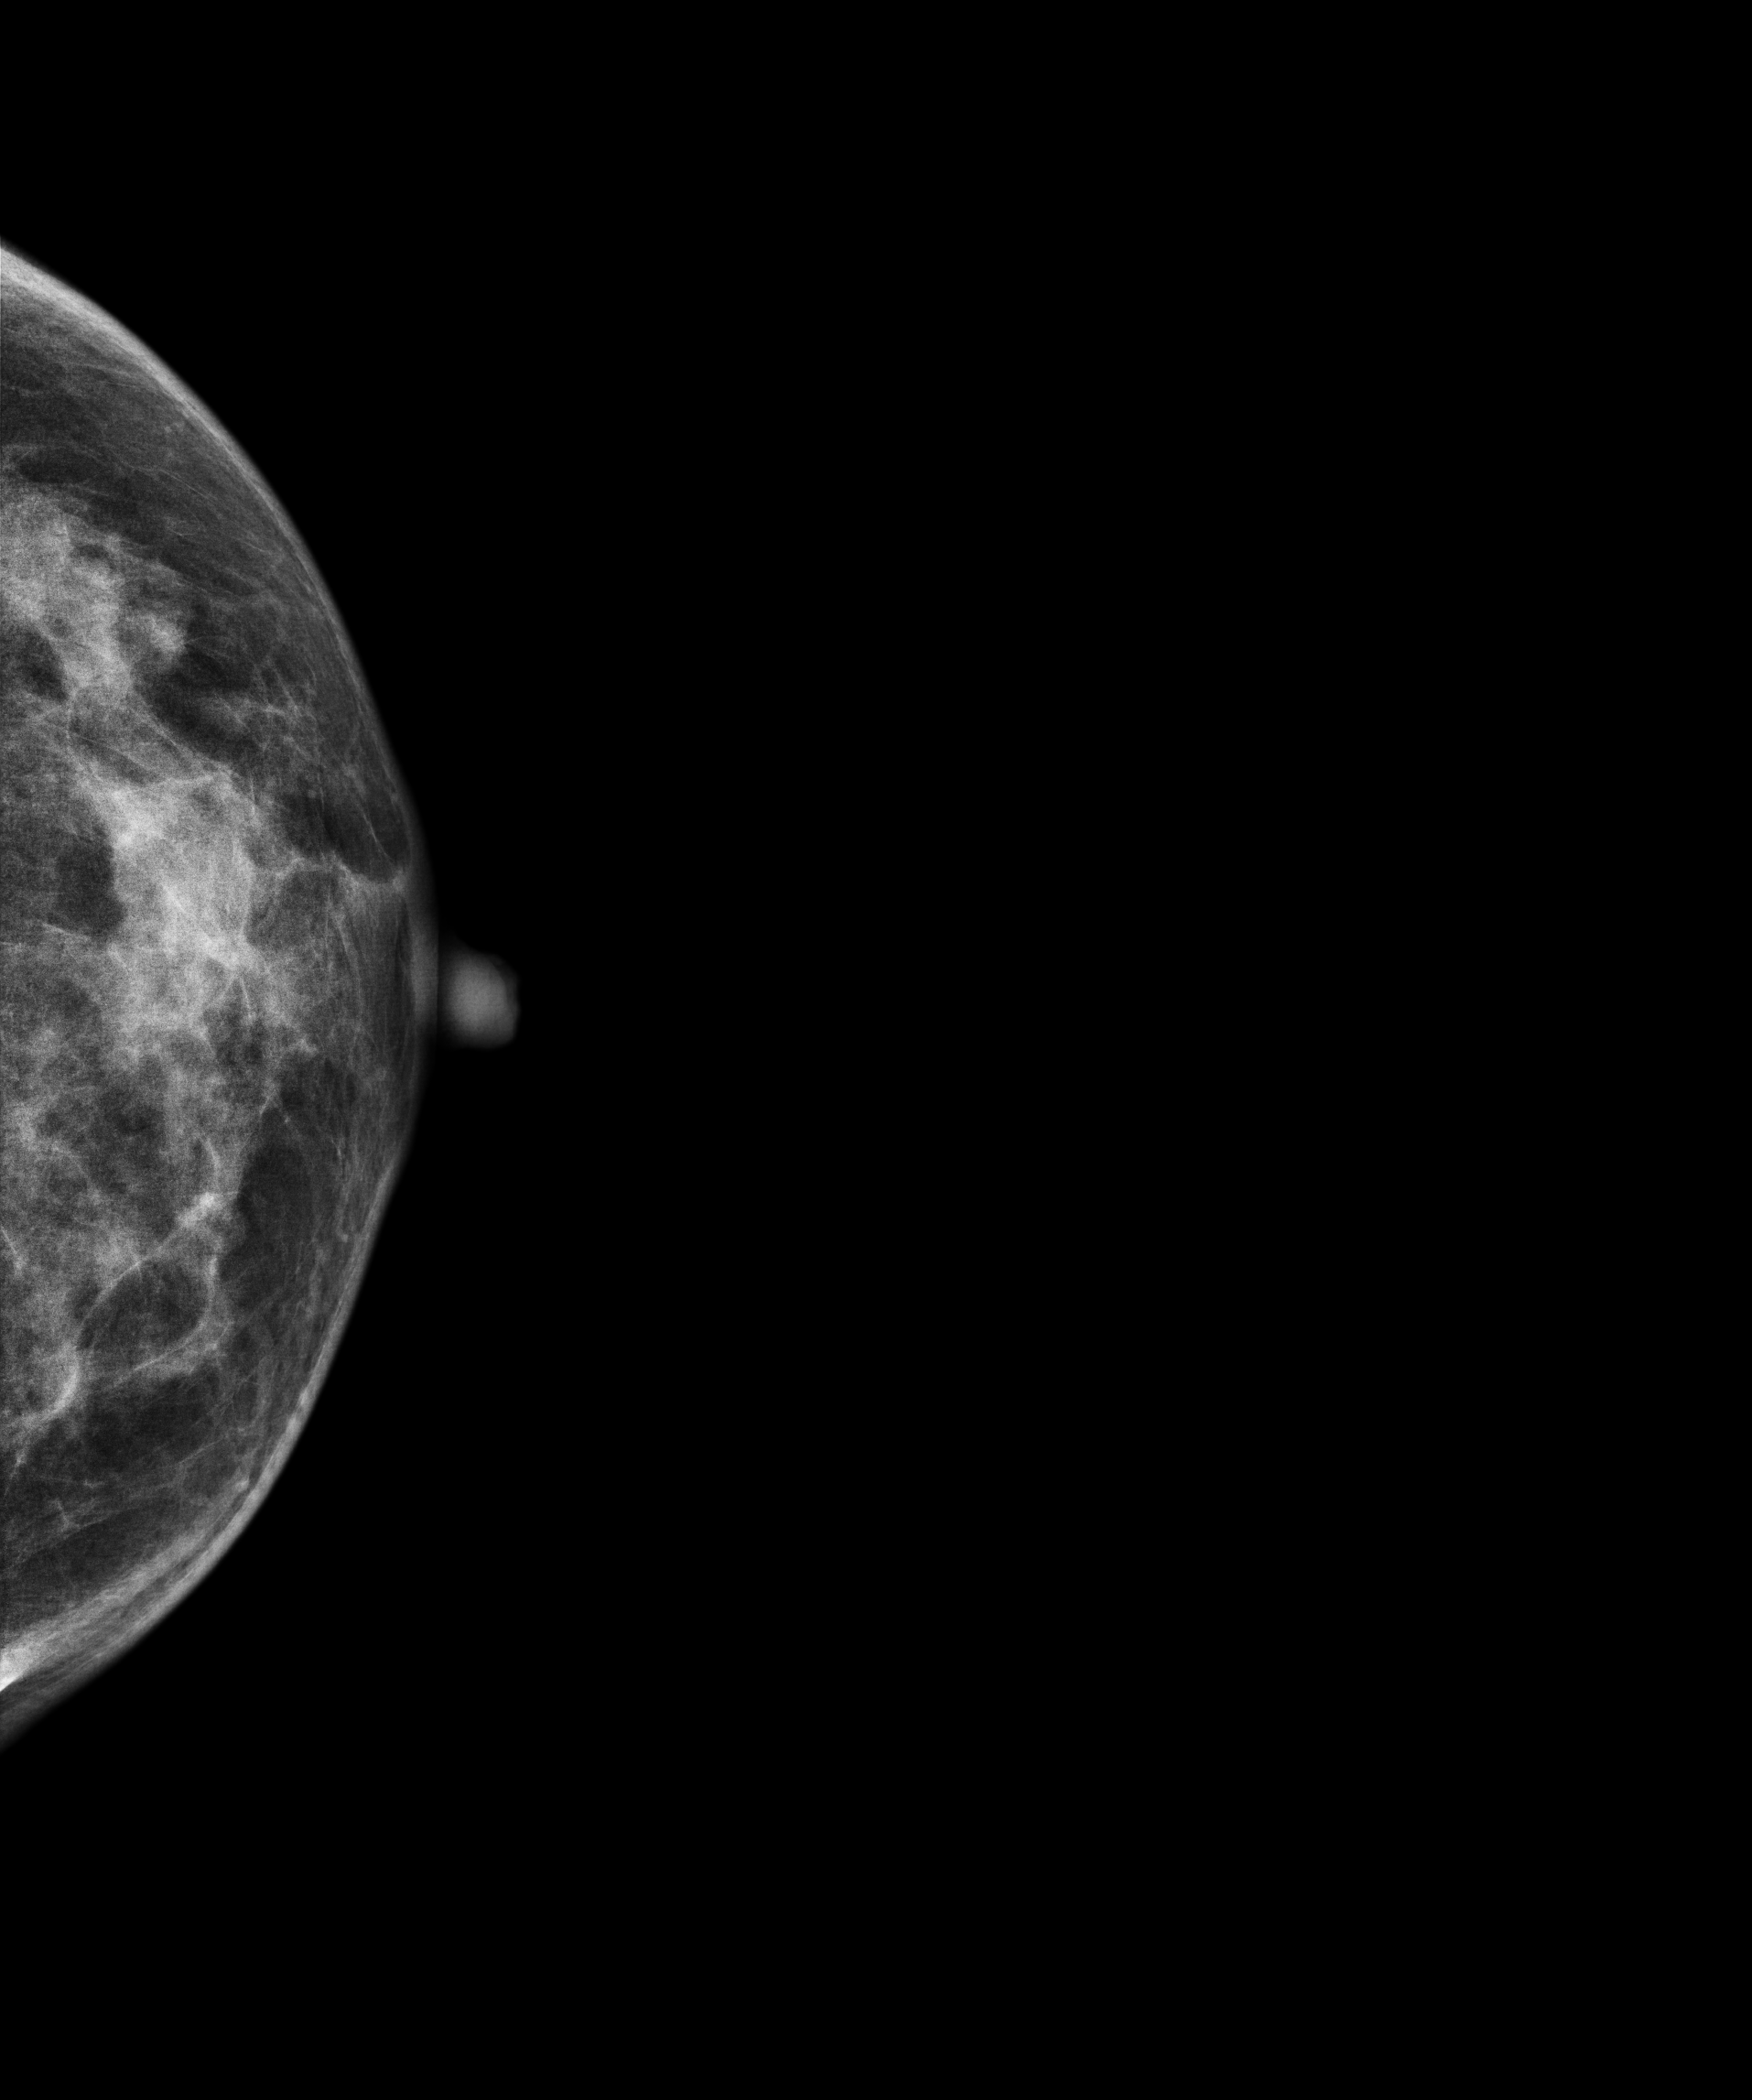
Left-breast mammogram, cranio-caudal. Patient age 44.
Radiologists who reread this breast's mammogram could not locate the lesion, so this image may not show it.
This breast has a mass, biopsy-confirmed benign.